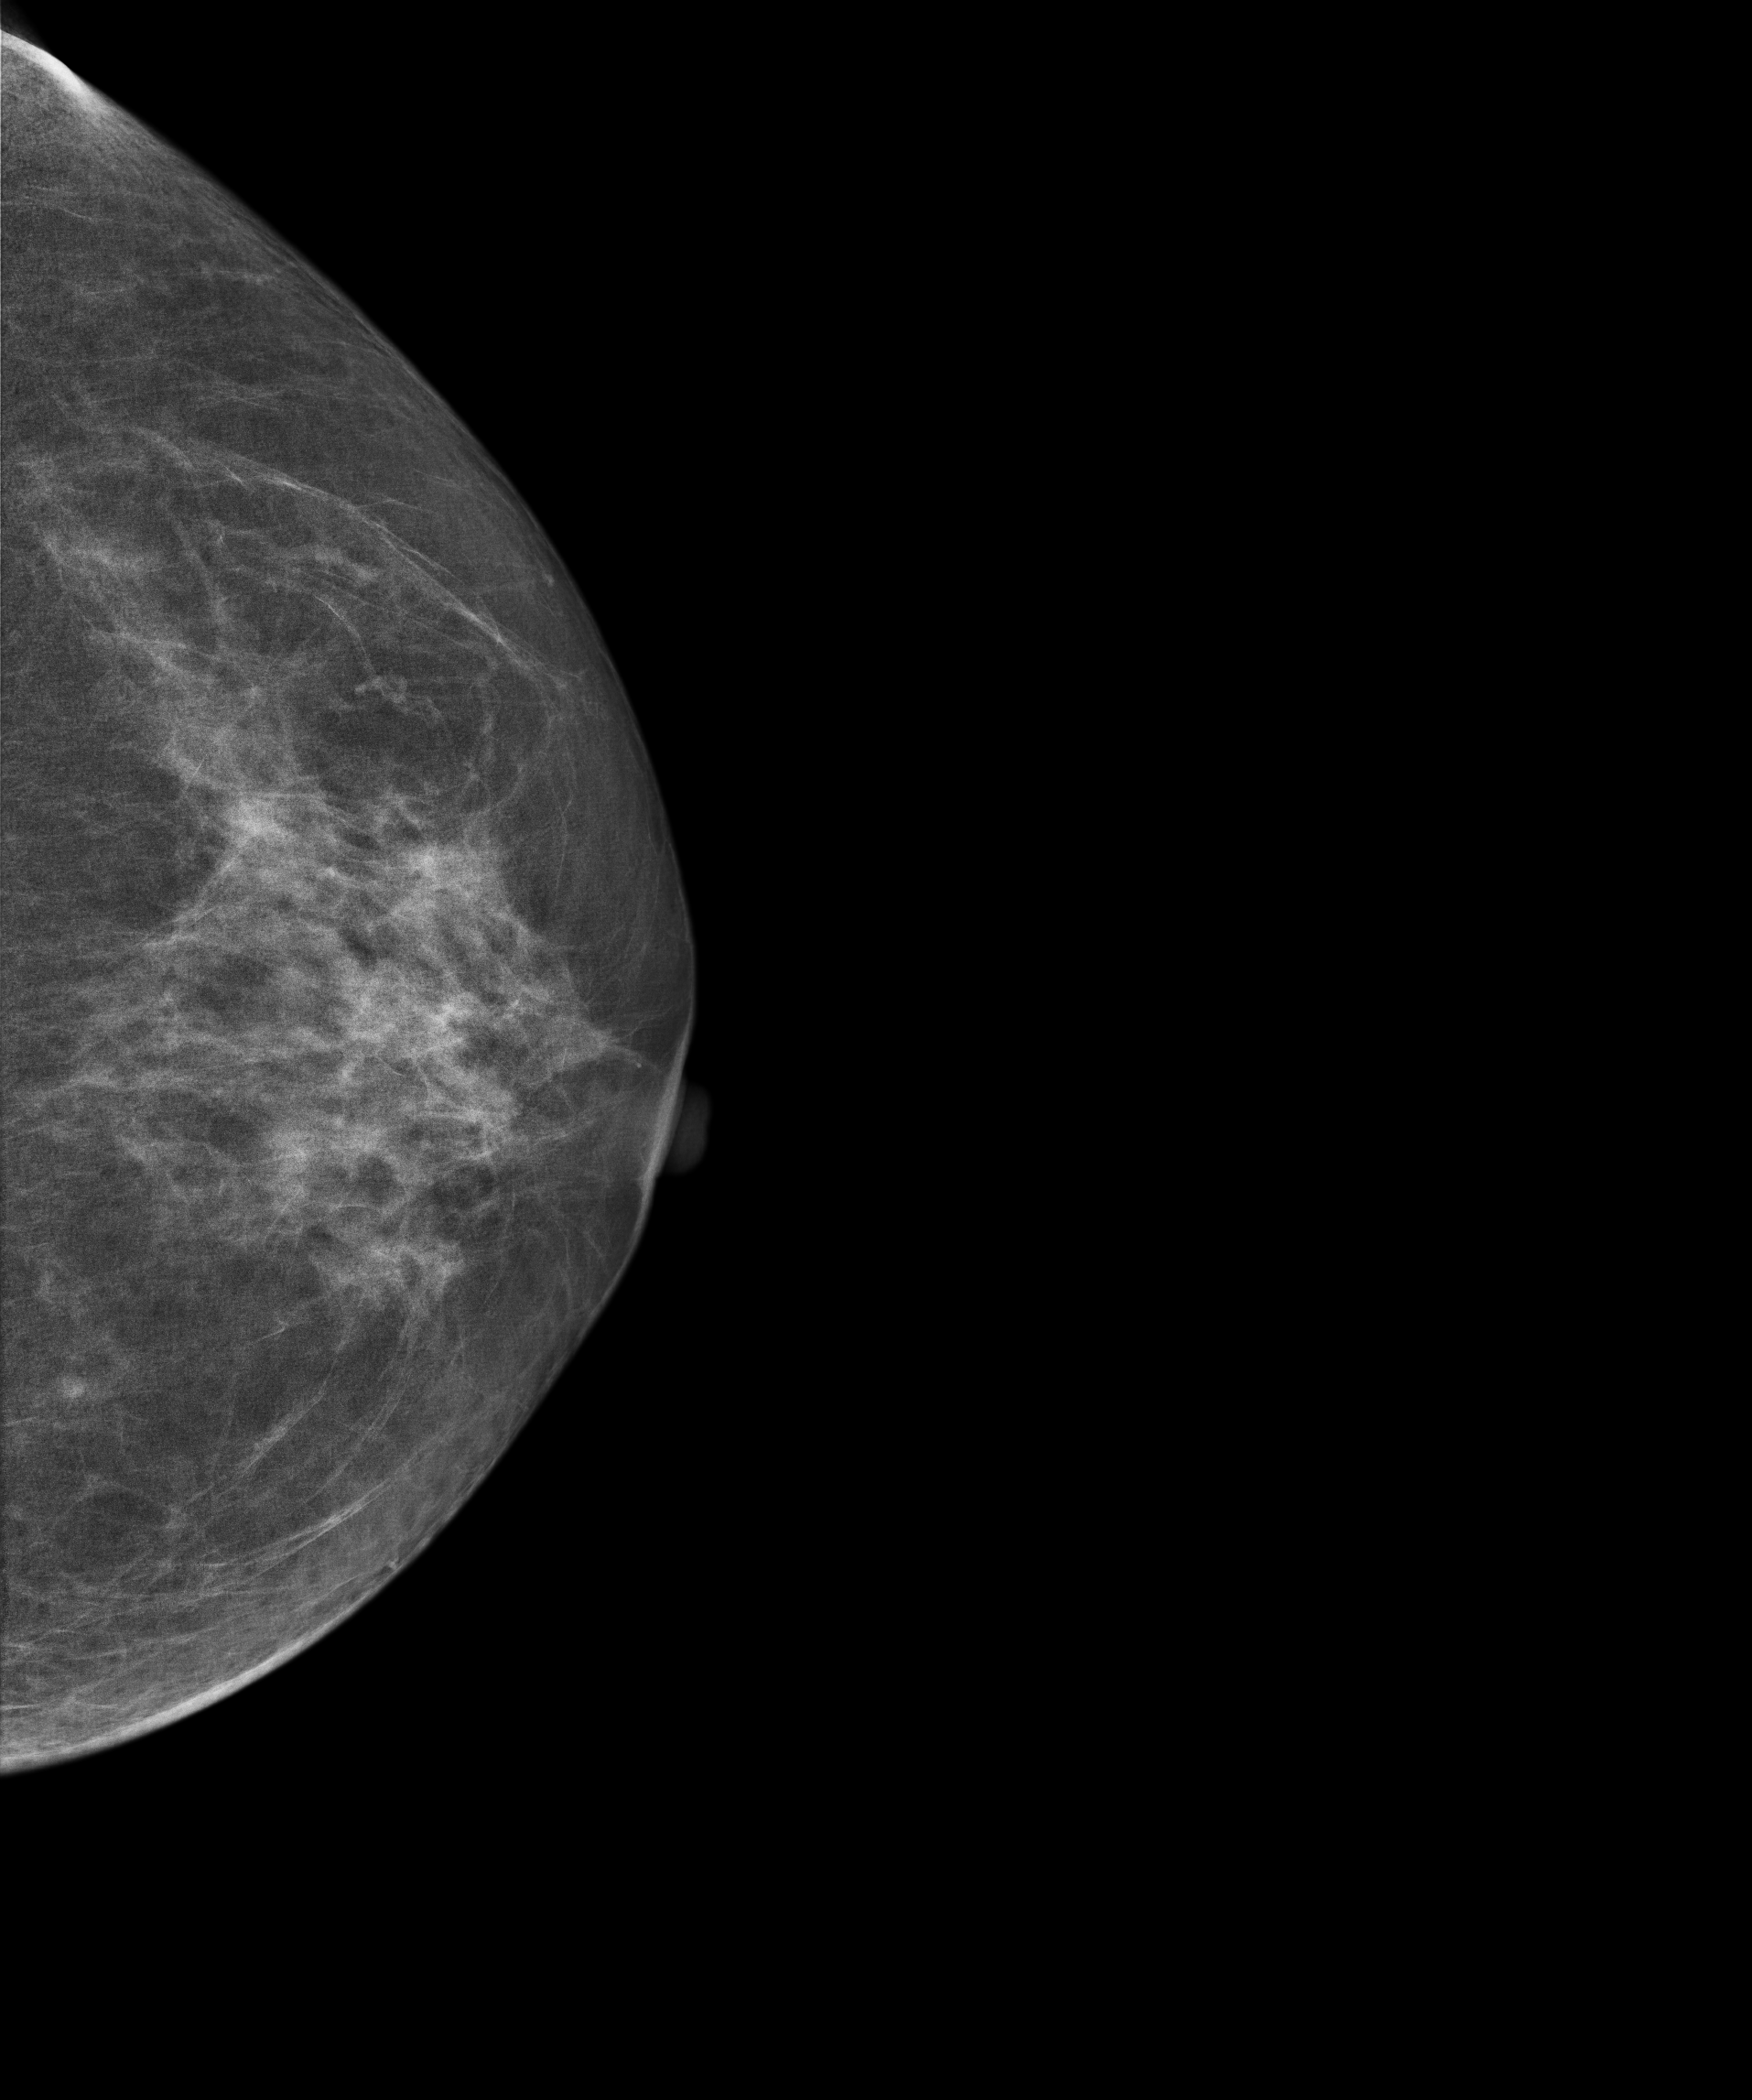
Mammogram — left cranio-caudal. 63-year-old patient.
Contralateral breast — no documented abnormality on this side.